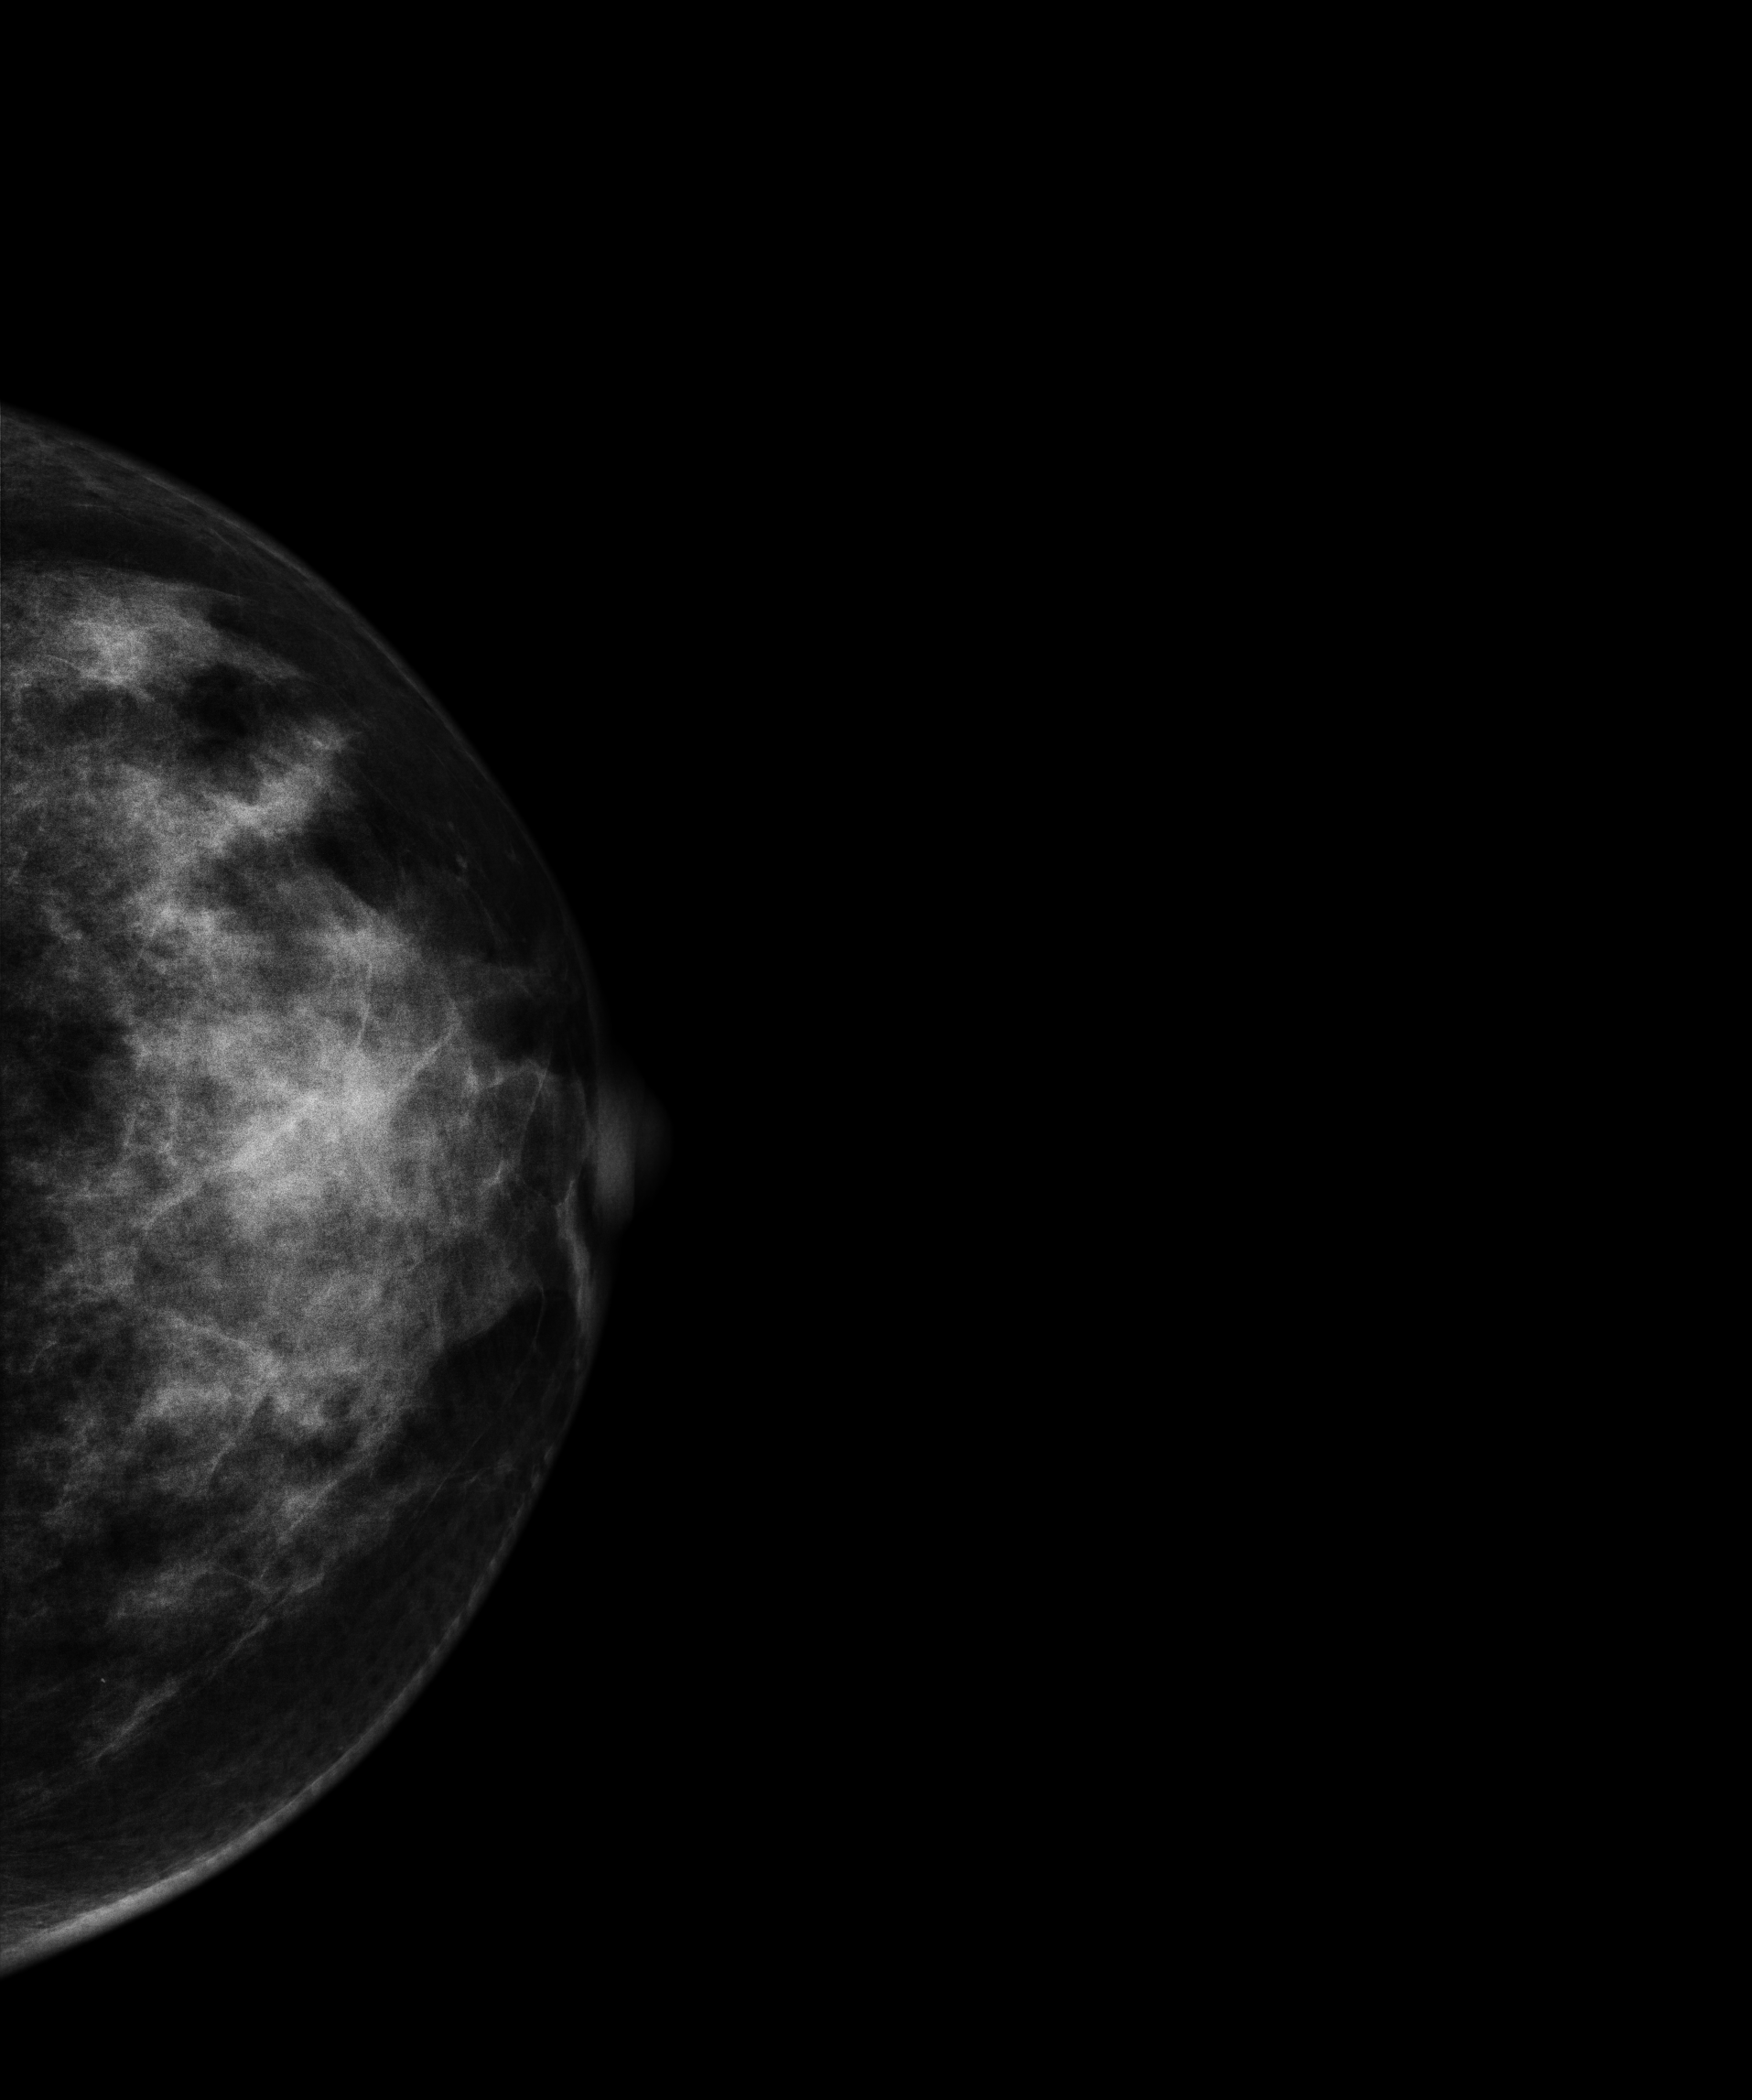
Digital mammography. Left breast, cranio-caudal projection. 46-year-old patient.
This breast has a mass, biopsy-proven malignant. Molecular subtype: triple-negative.